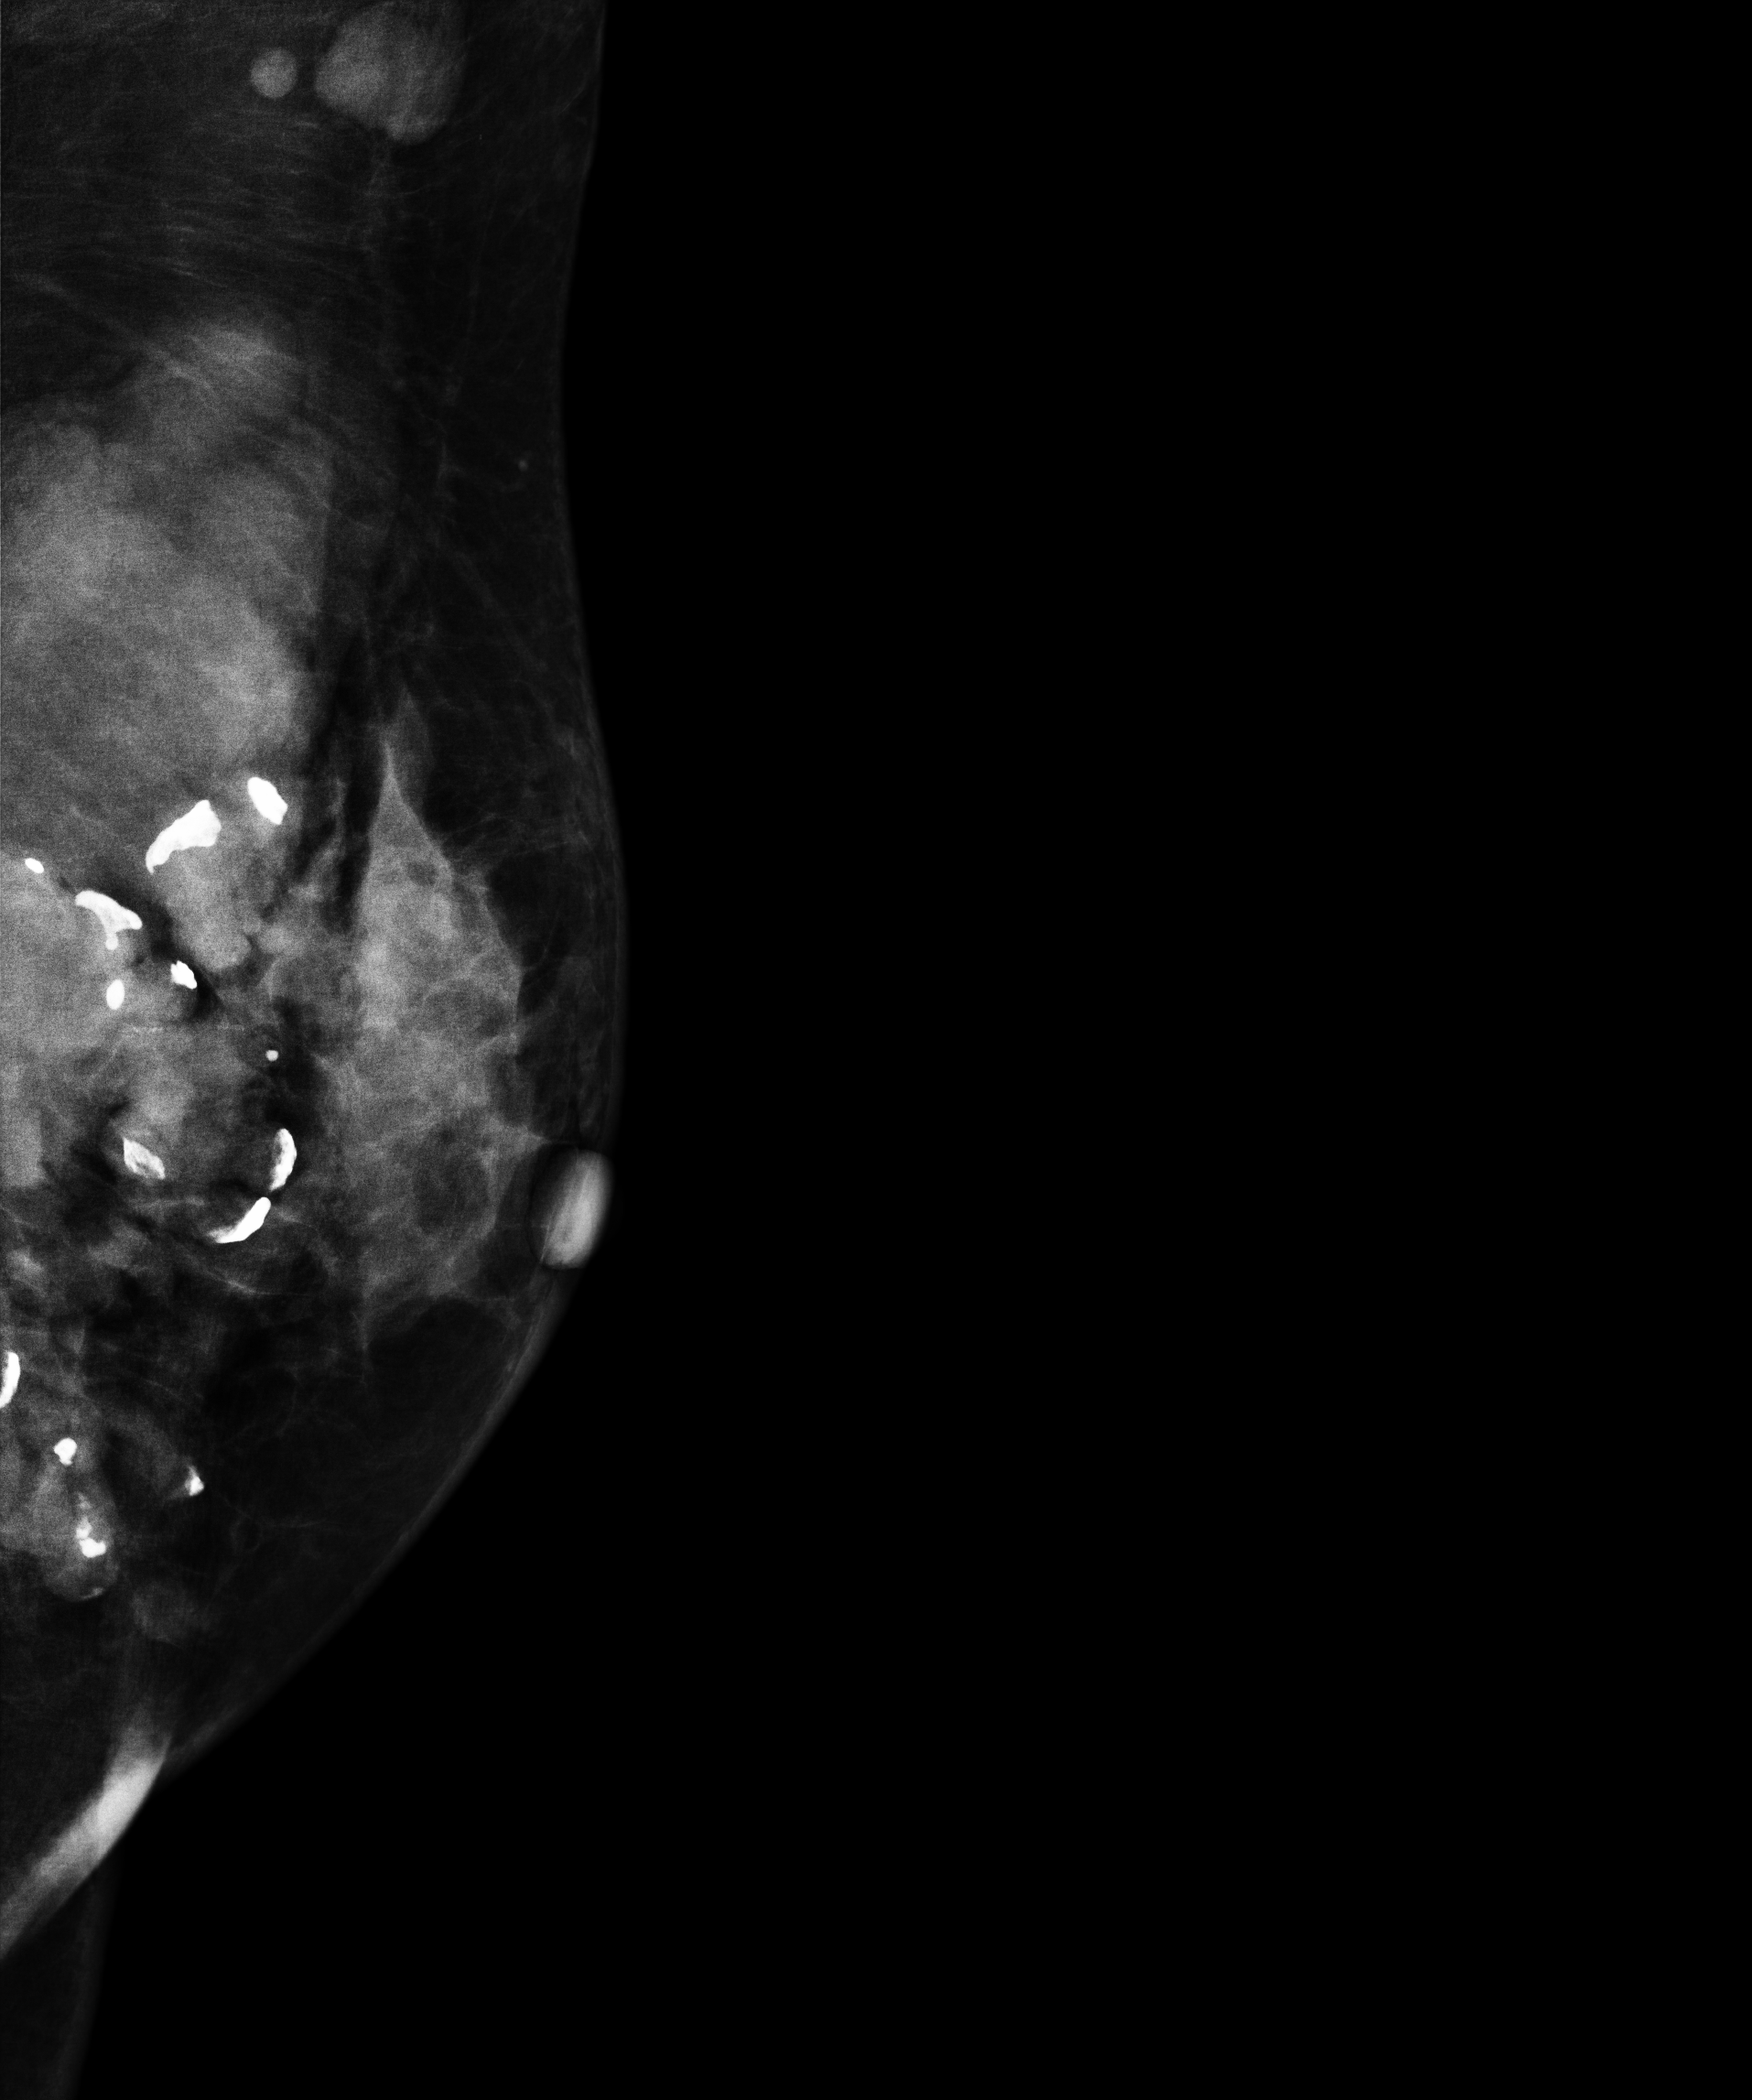
Mammogram — left medio-lateral oblique. Patient age 47.
This breast has a mass and calcifications, pathology-confirmed malignant. Molecular subtype: luminal B.